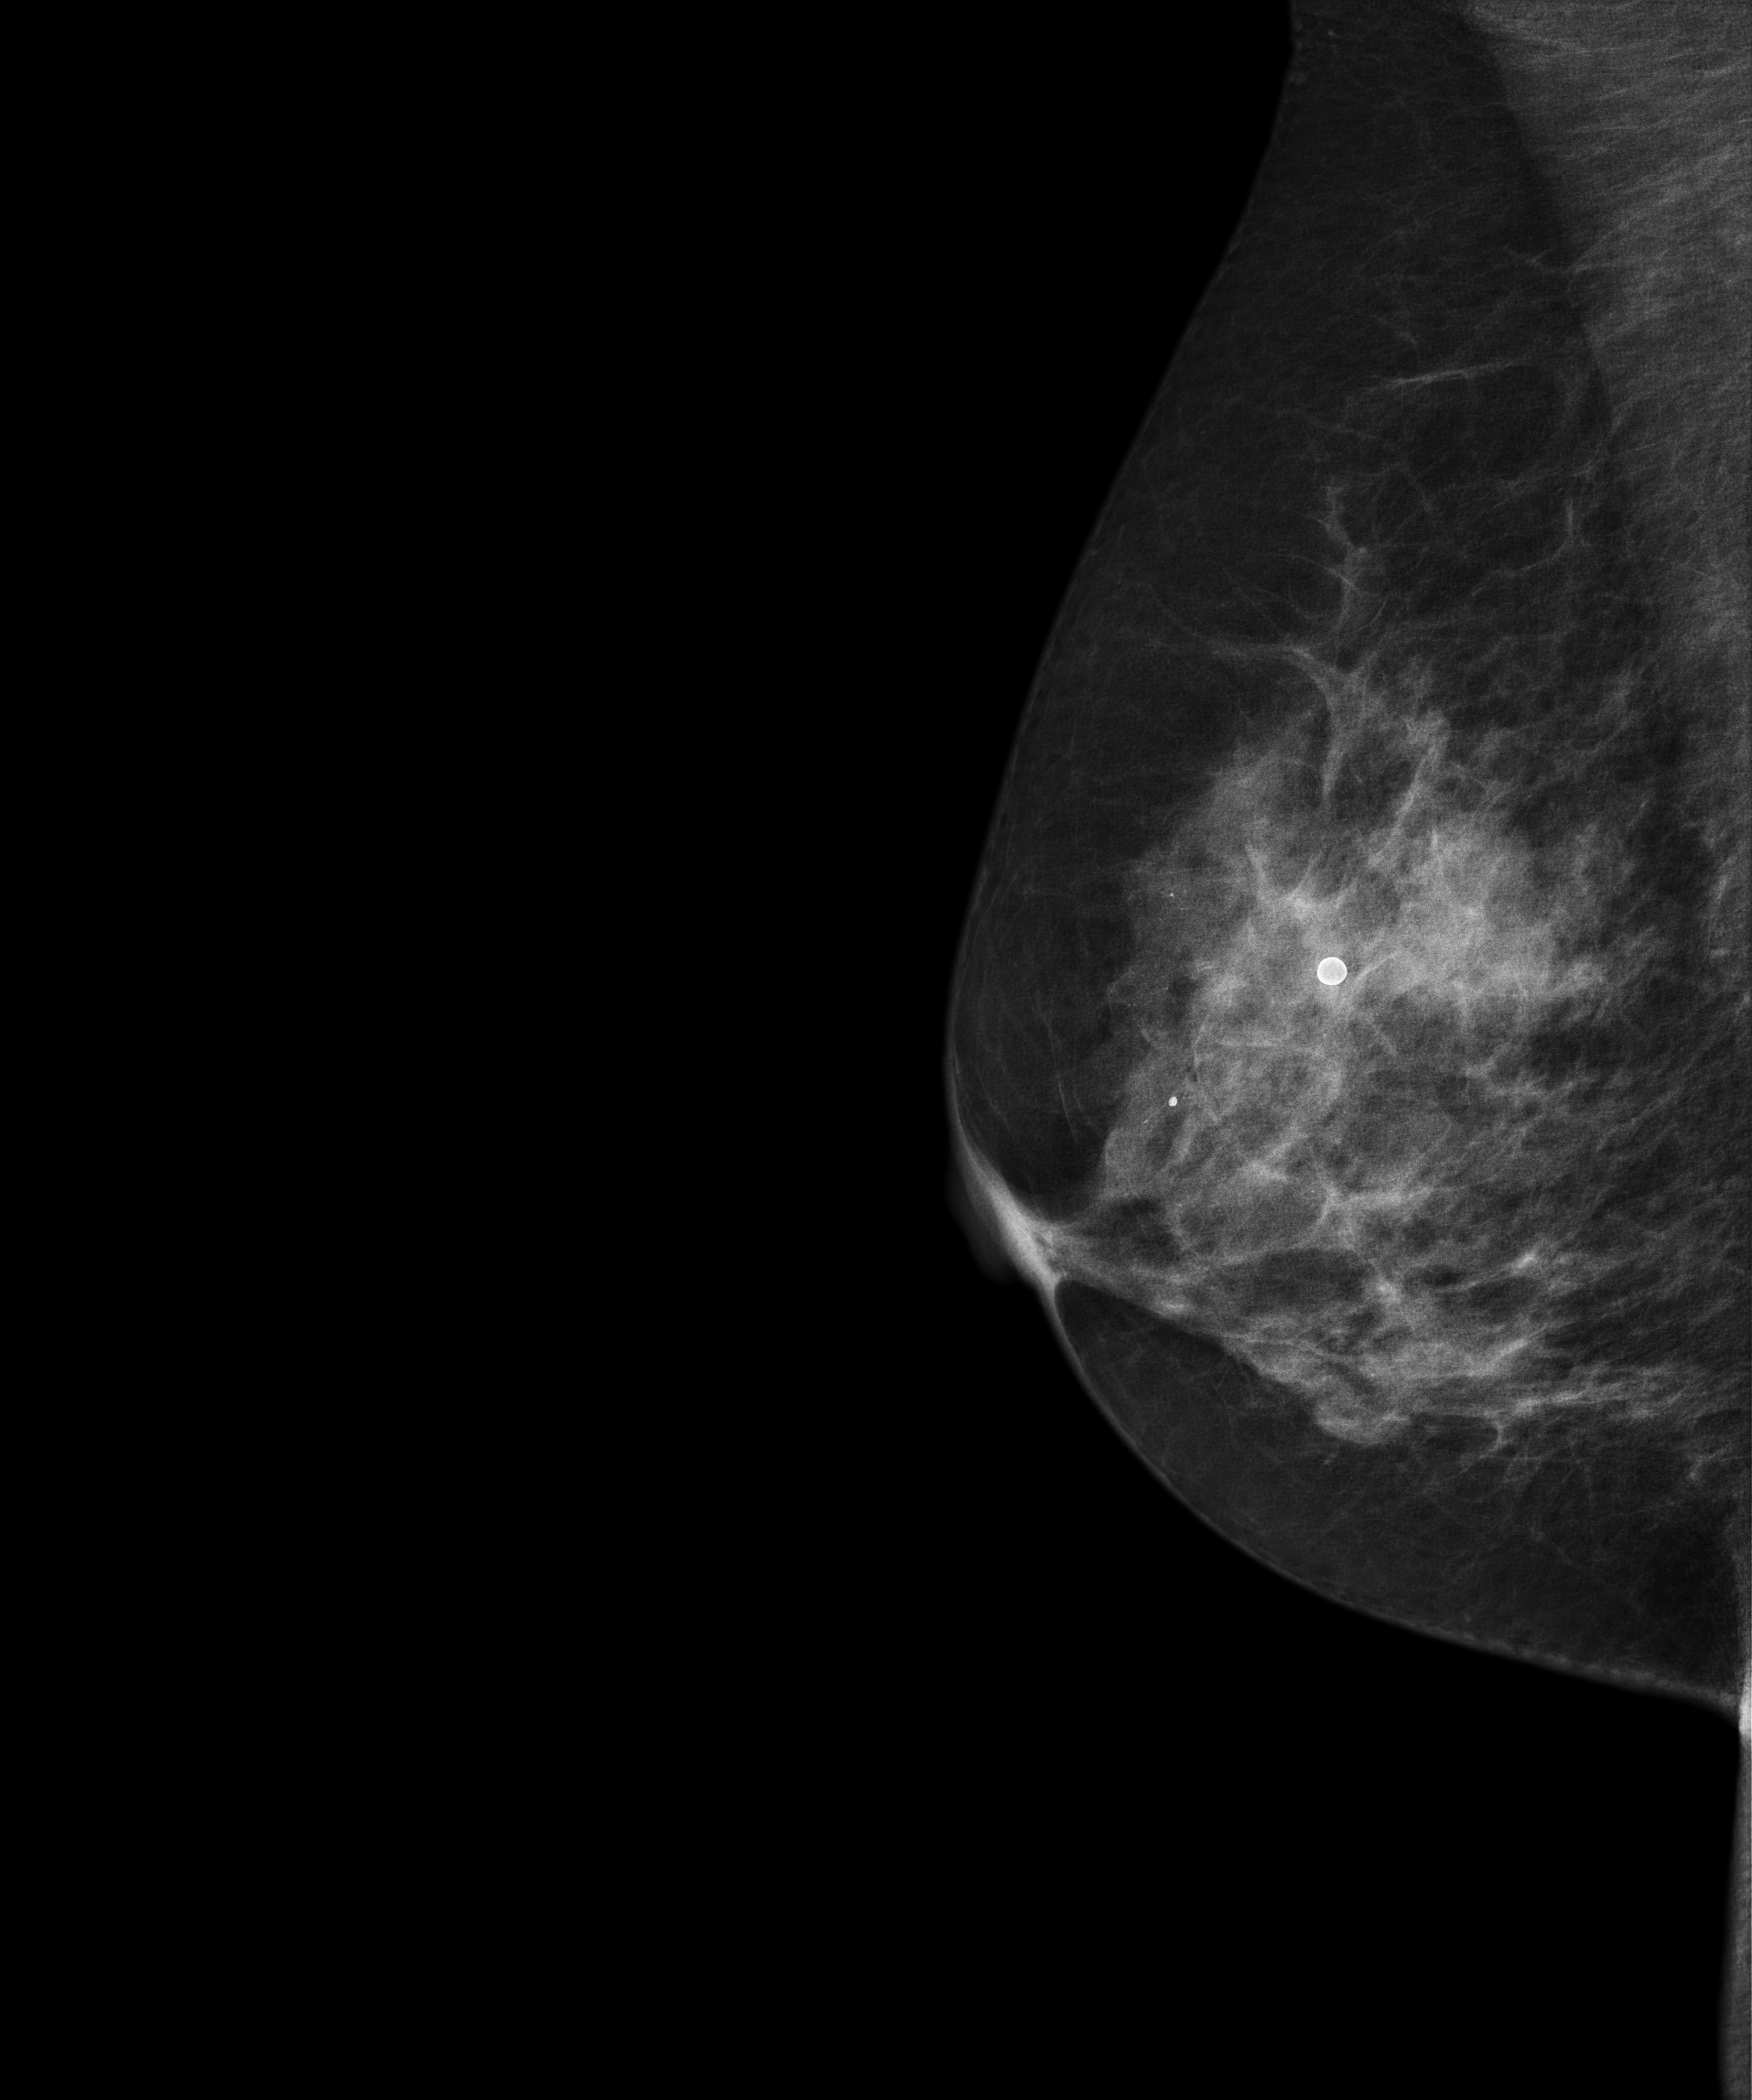
MLO mammogram of the right breast. 55 y/o patient.
This breast has a mass, histologically confirmed malignant. Molecular subtype: triple-negative.